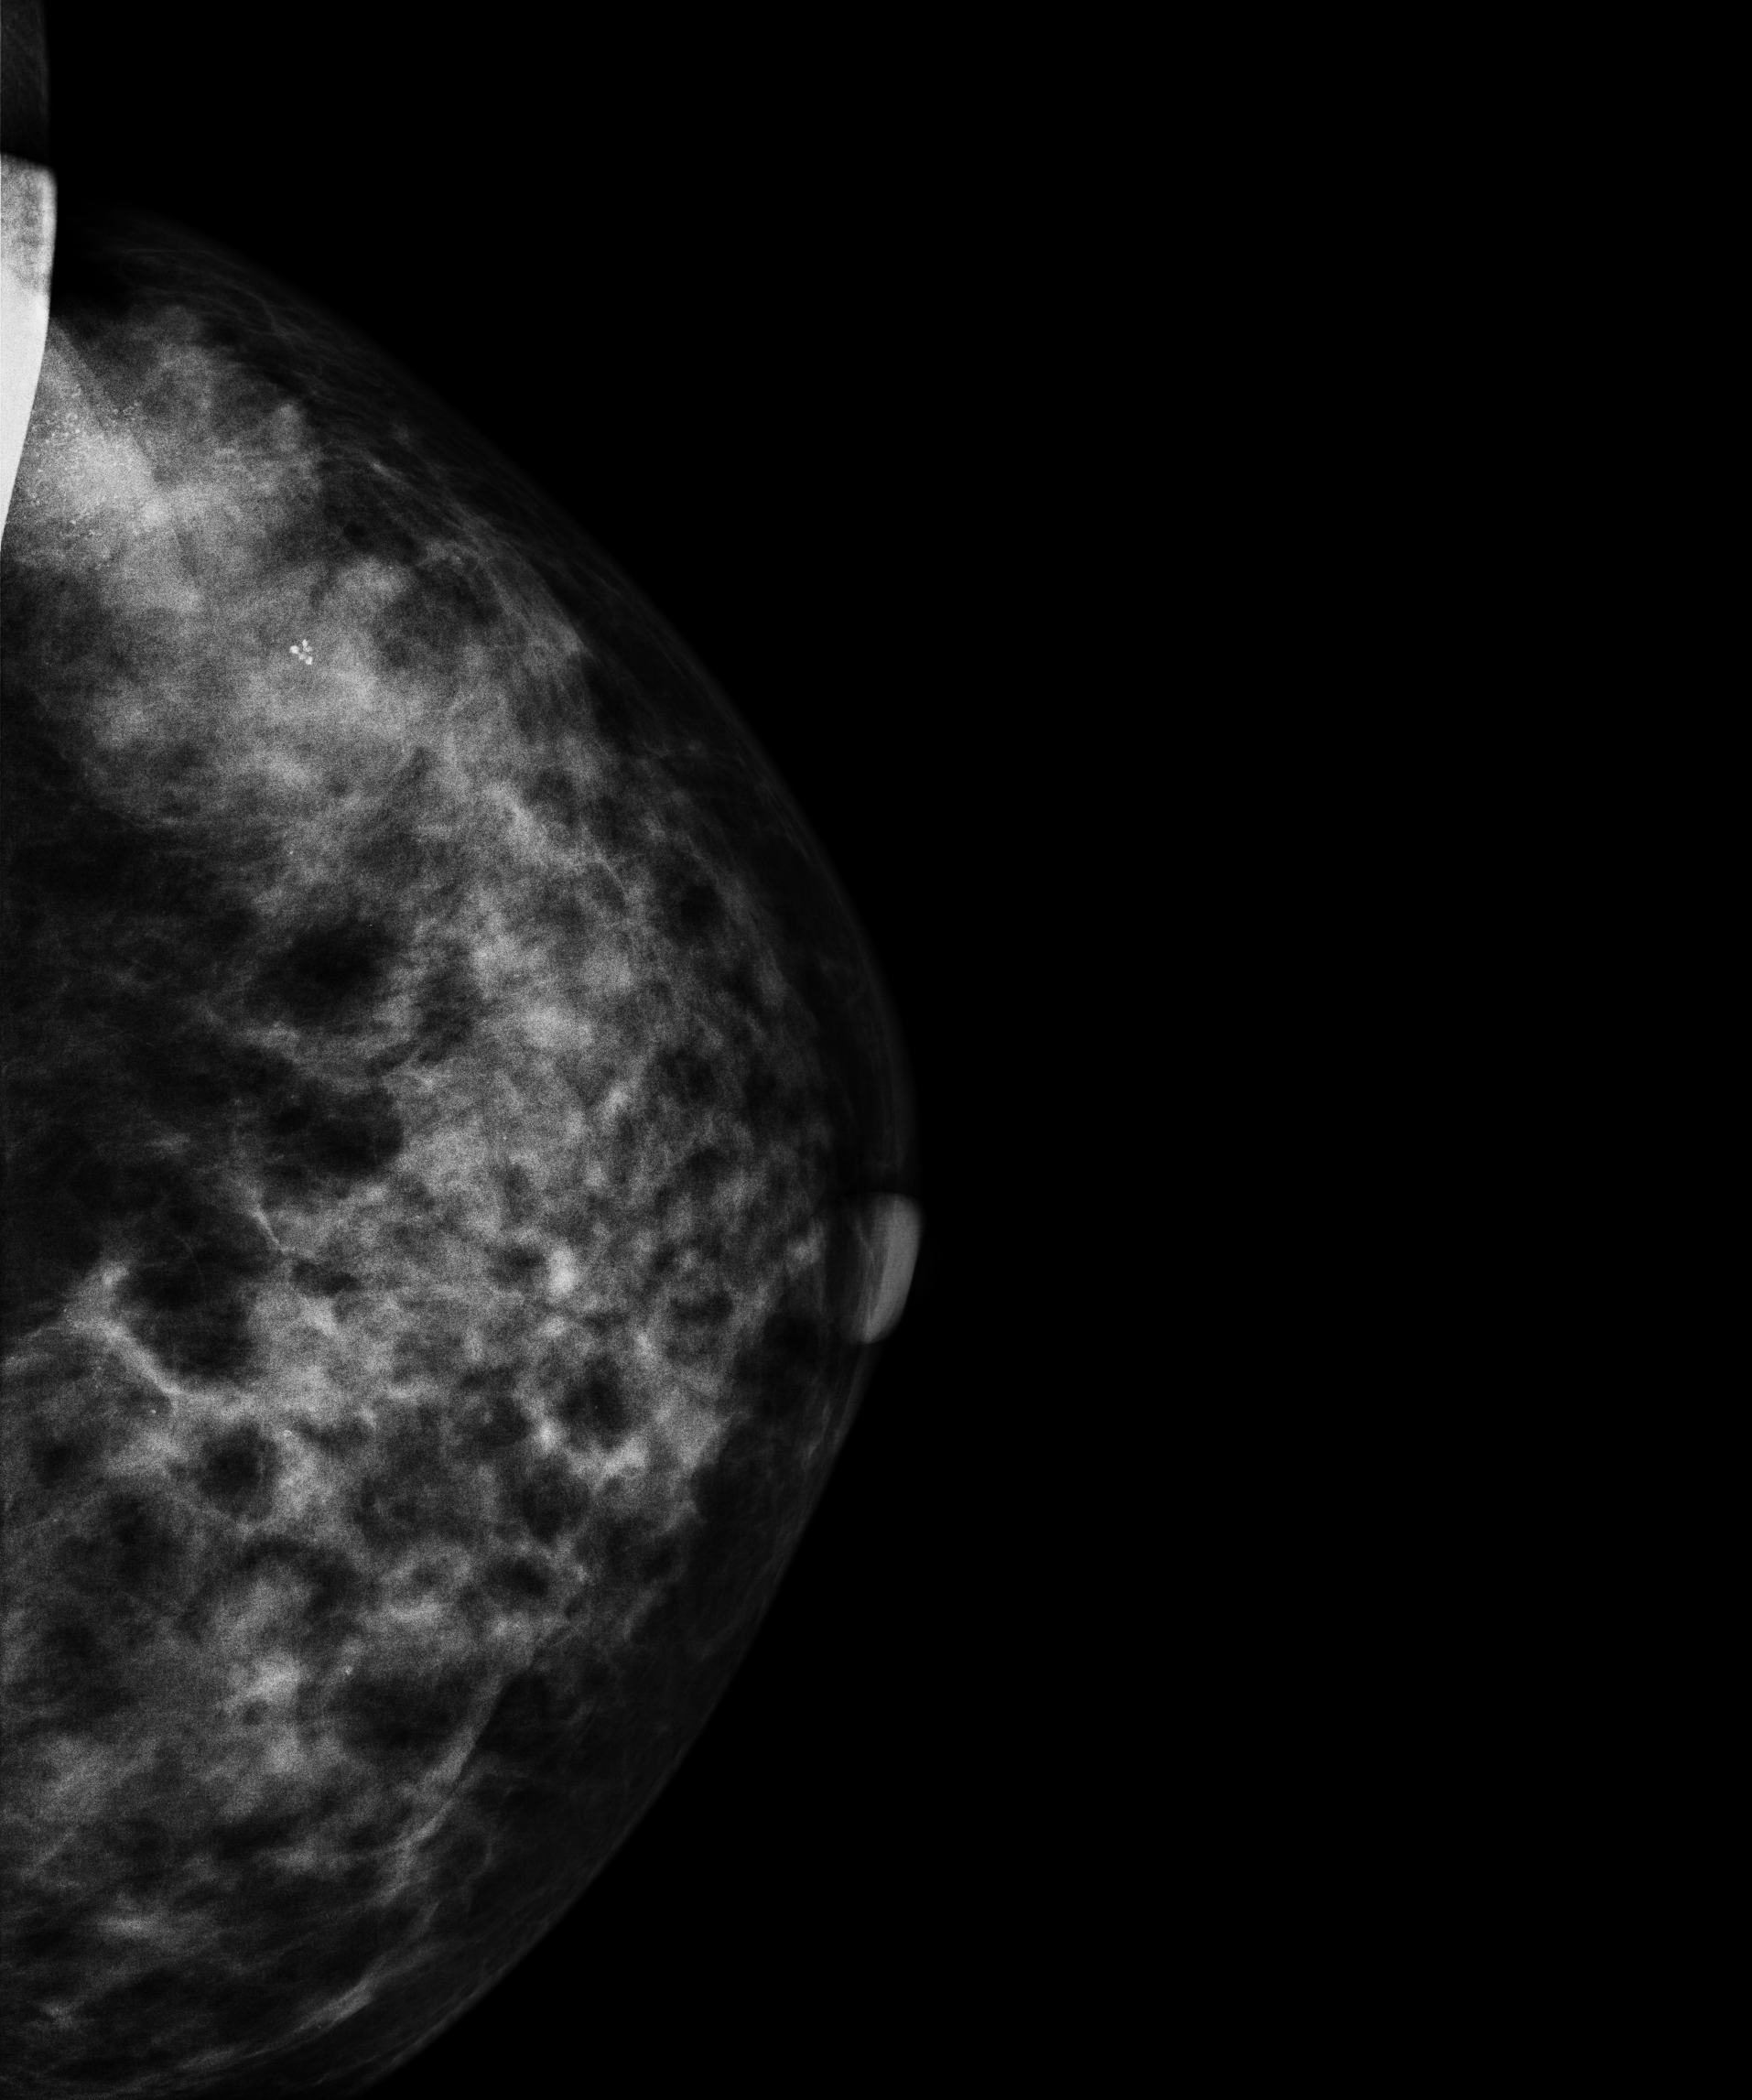
CC mammogram of the left breast. 35-year-old patient.
This breast has a mass and calcifications, histologically confirmed malignant.